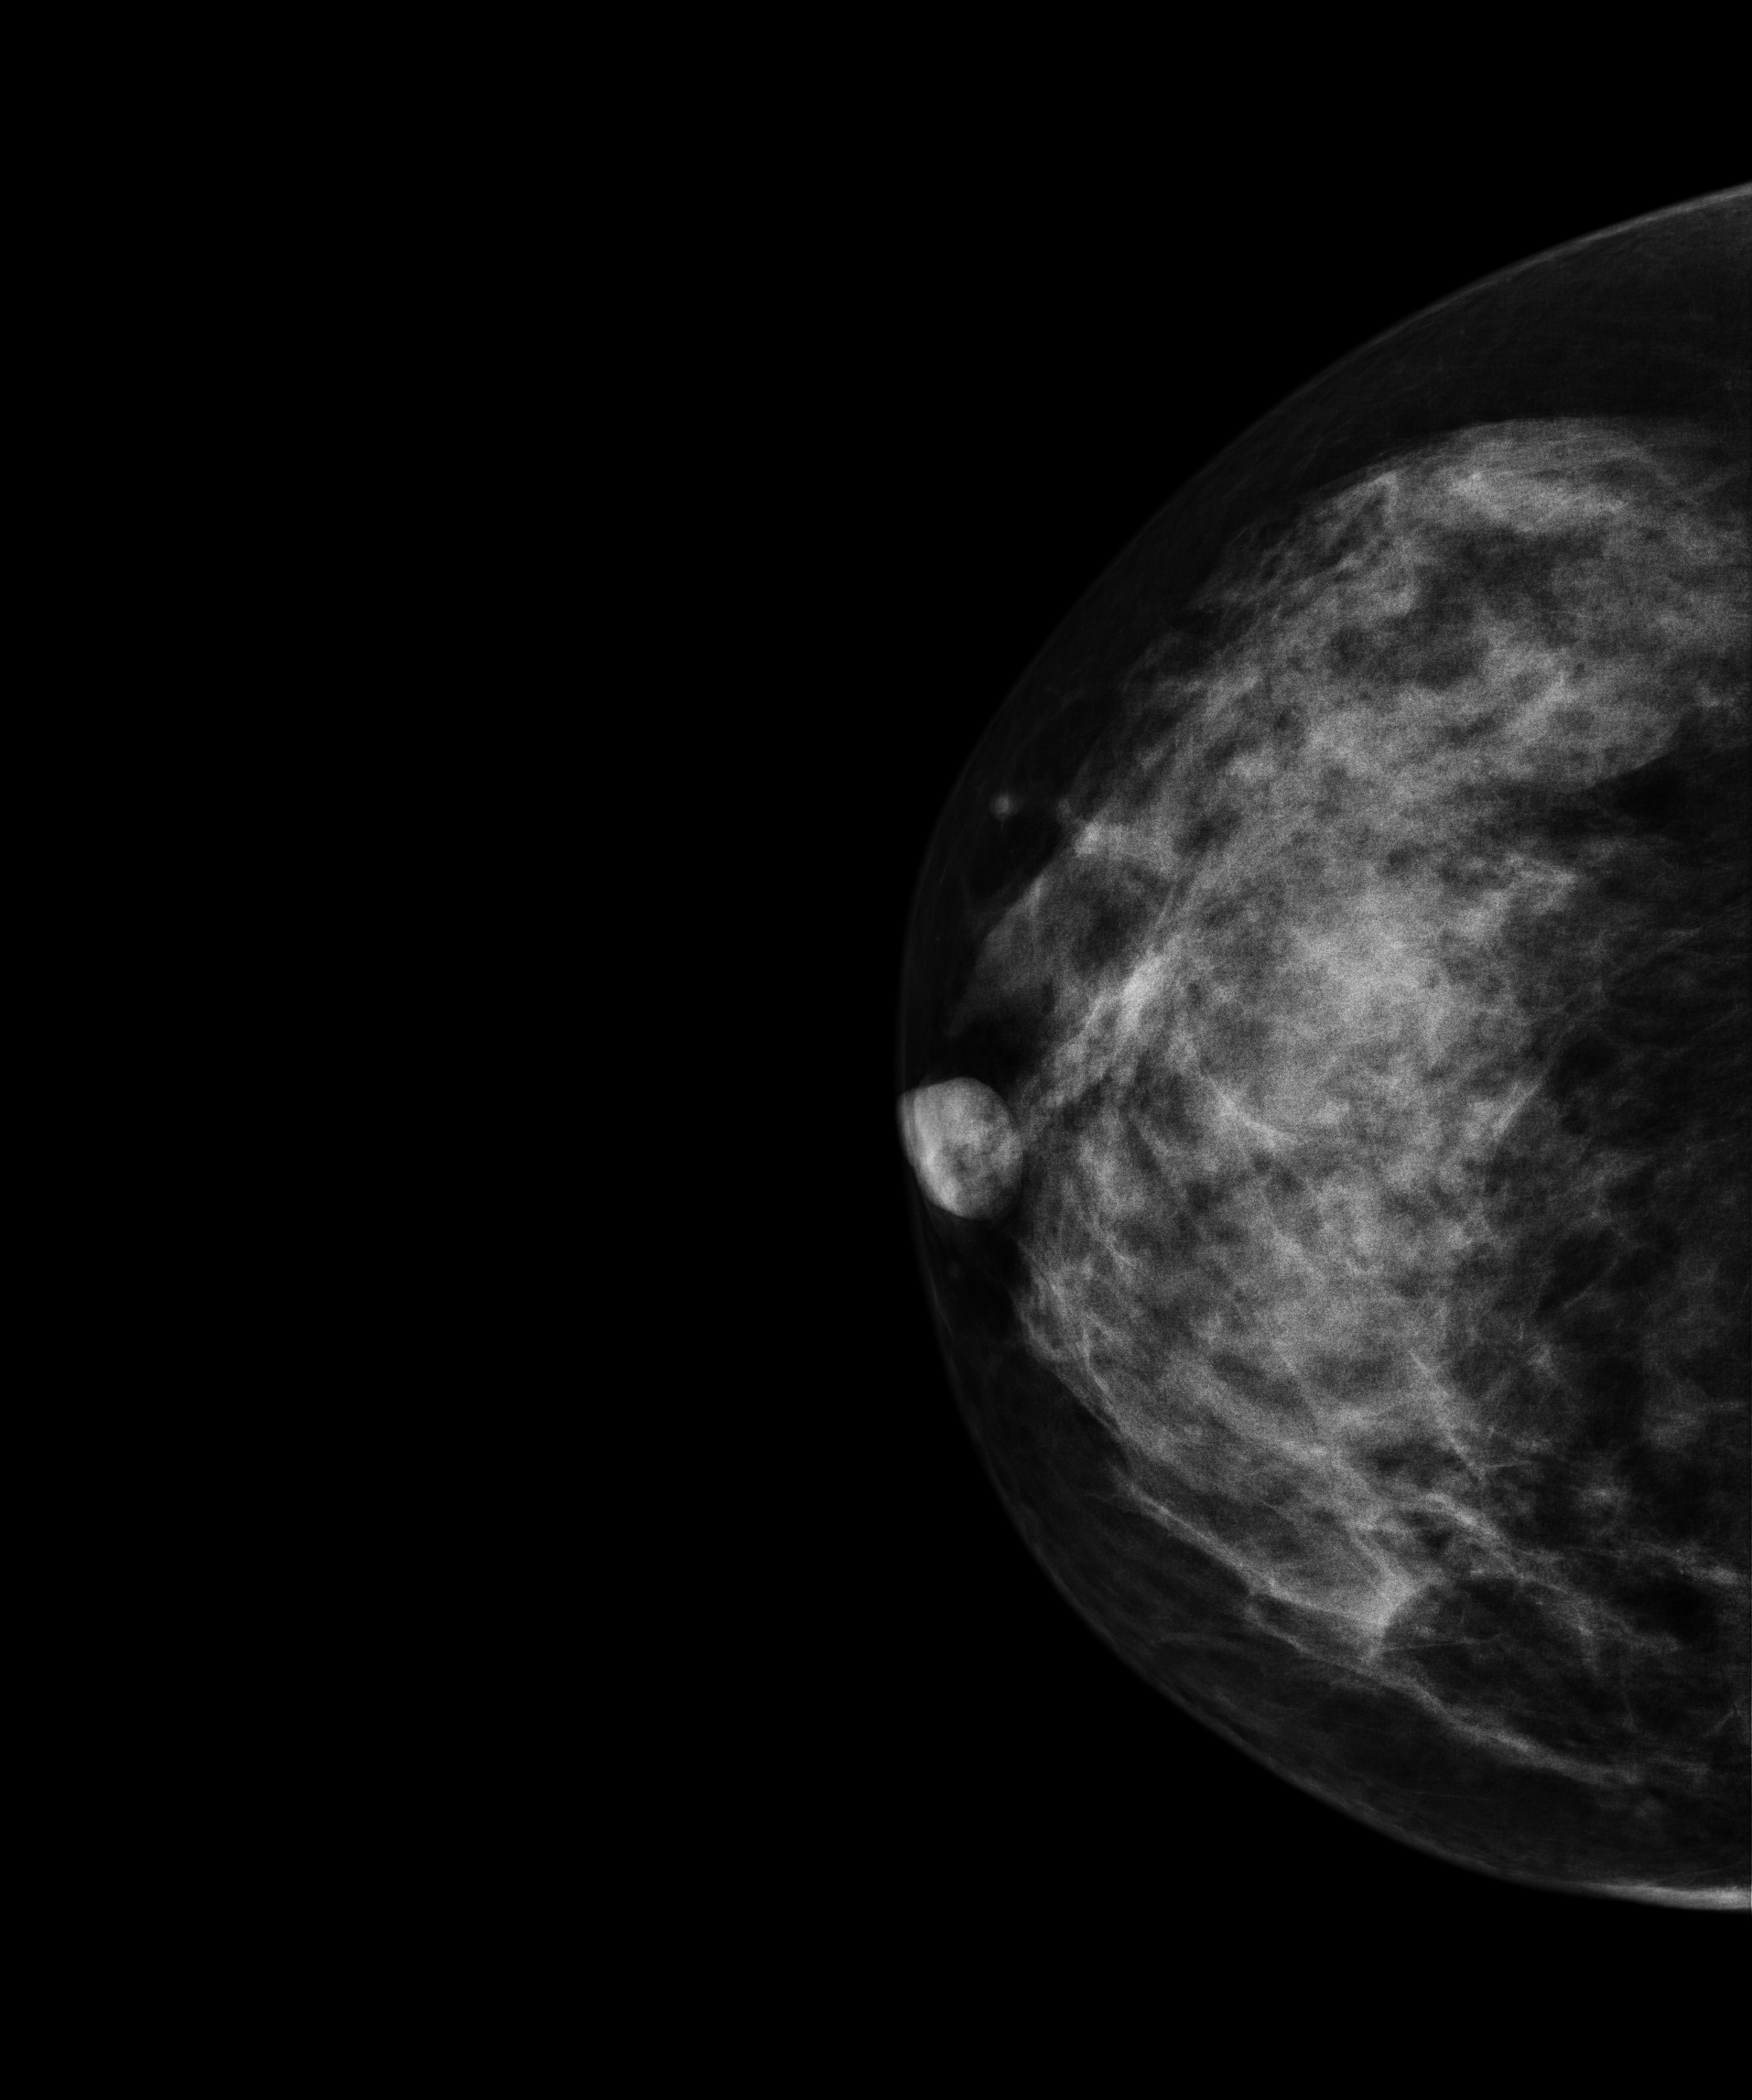
Mammogram — right cranio-caudal. Patient age 56.
Contralateral breast — no documented abnormality on this side.